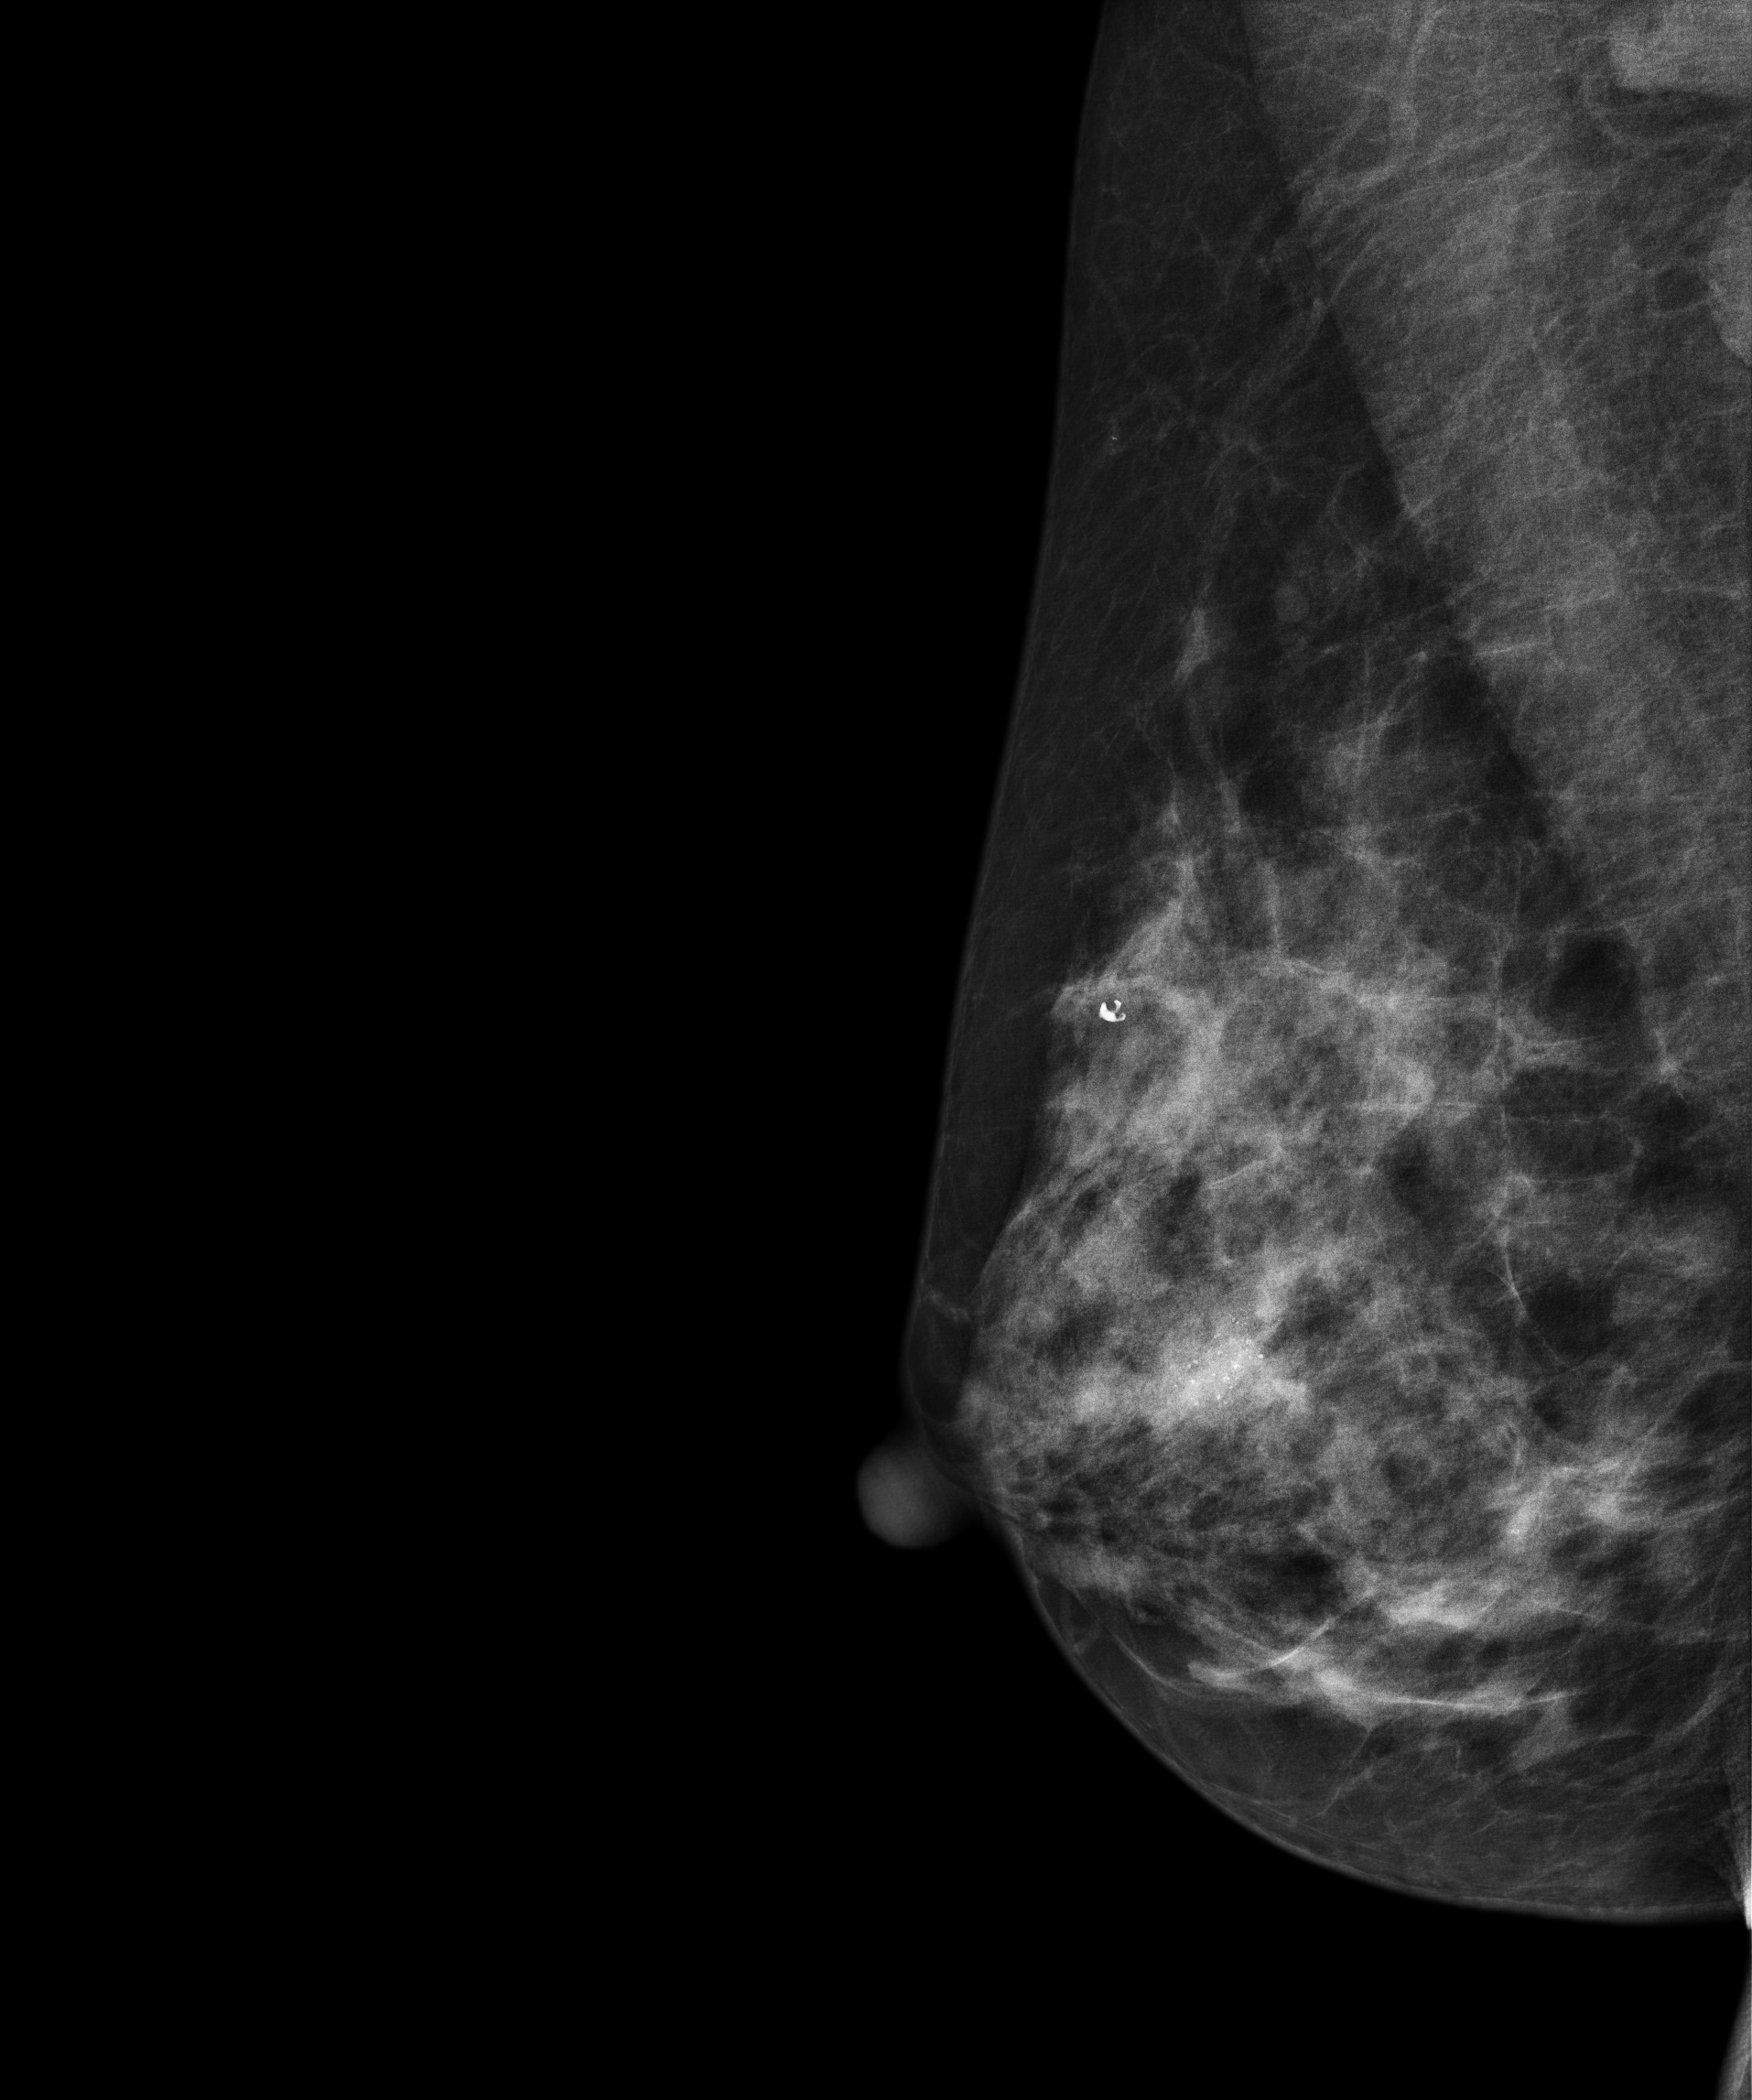
Mammogram — right medio-lateral oblique. 53 y/o patient.
This breast has a mass and calcifications, biopsy-confirmed malignant. Molecular subtype: luminal A.